Mammogram, left breast, MLO view. 51 y/o patient.
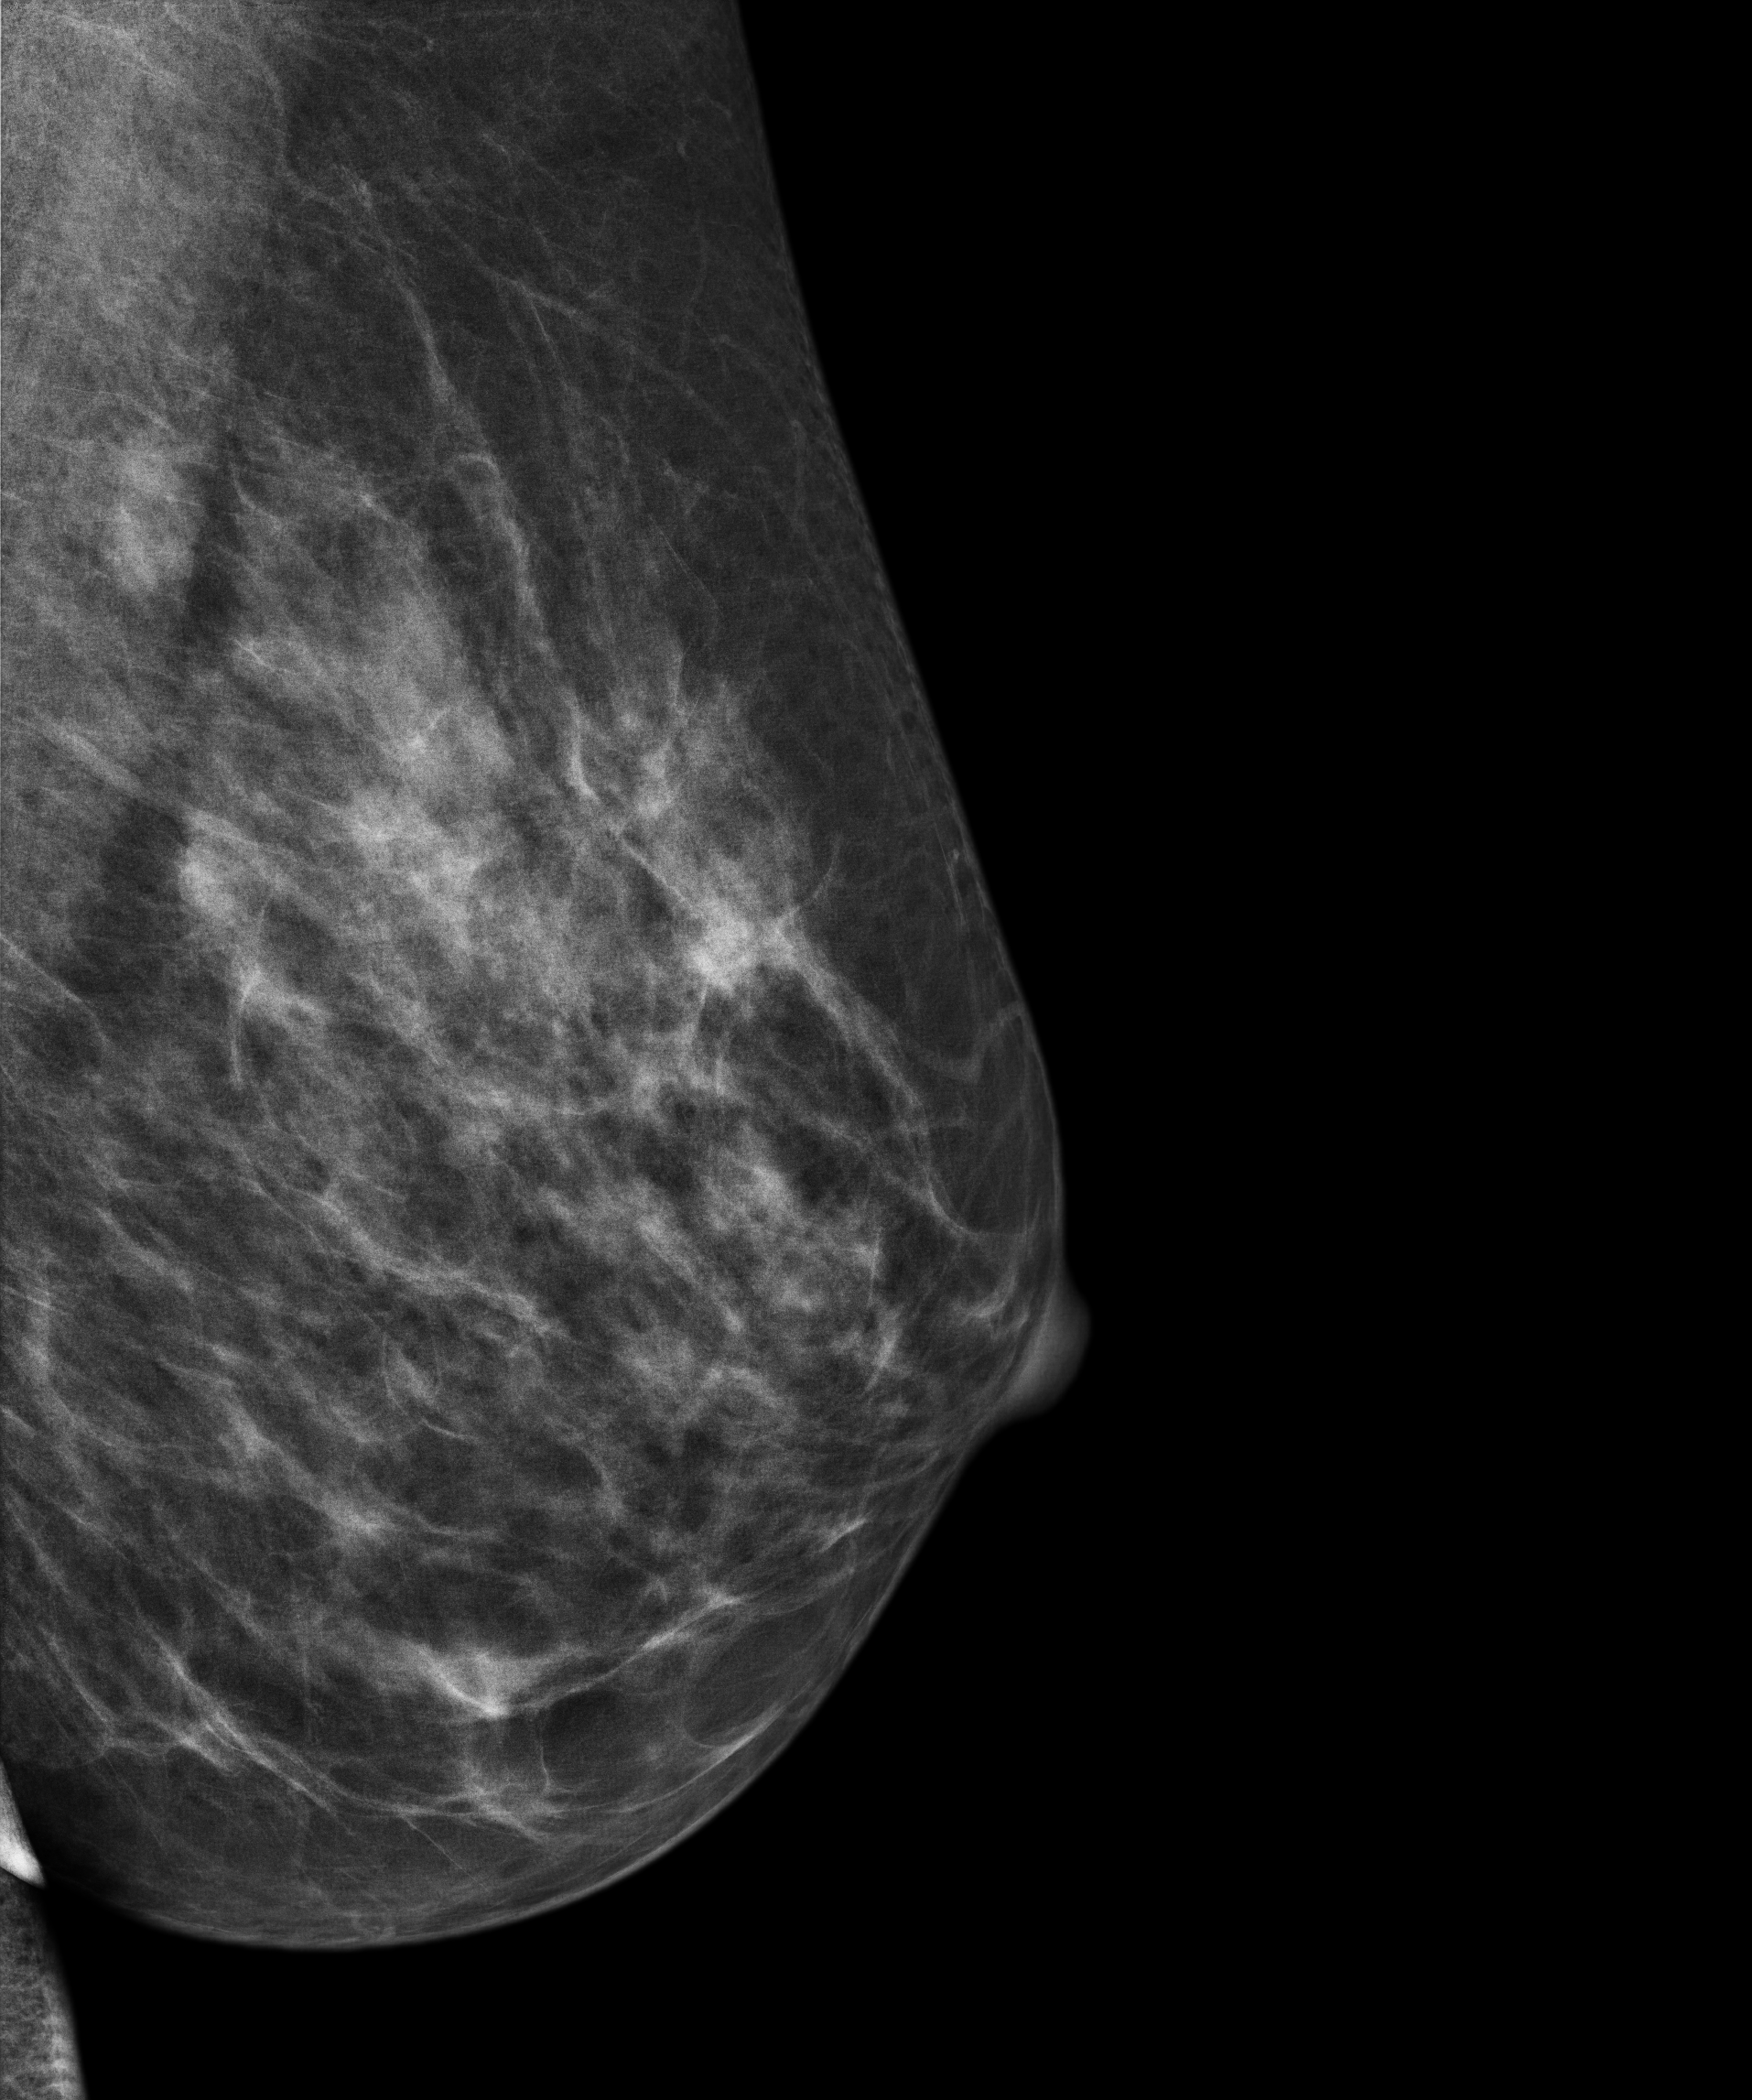
Contralateral breast — no documented abnormality on this side.